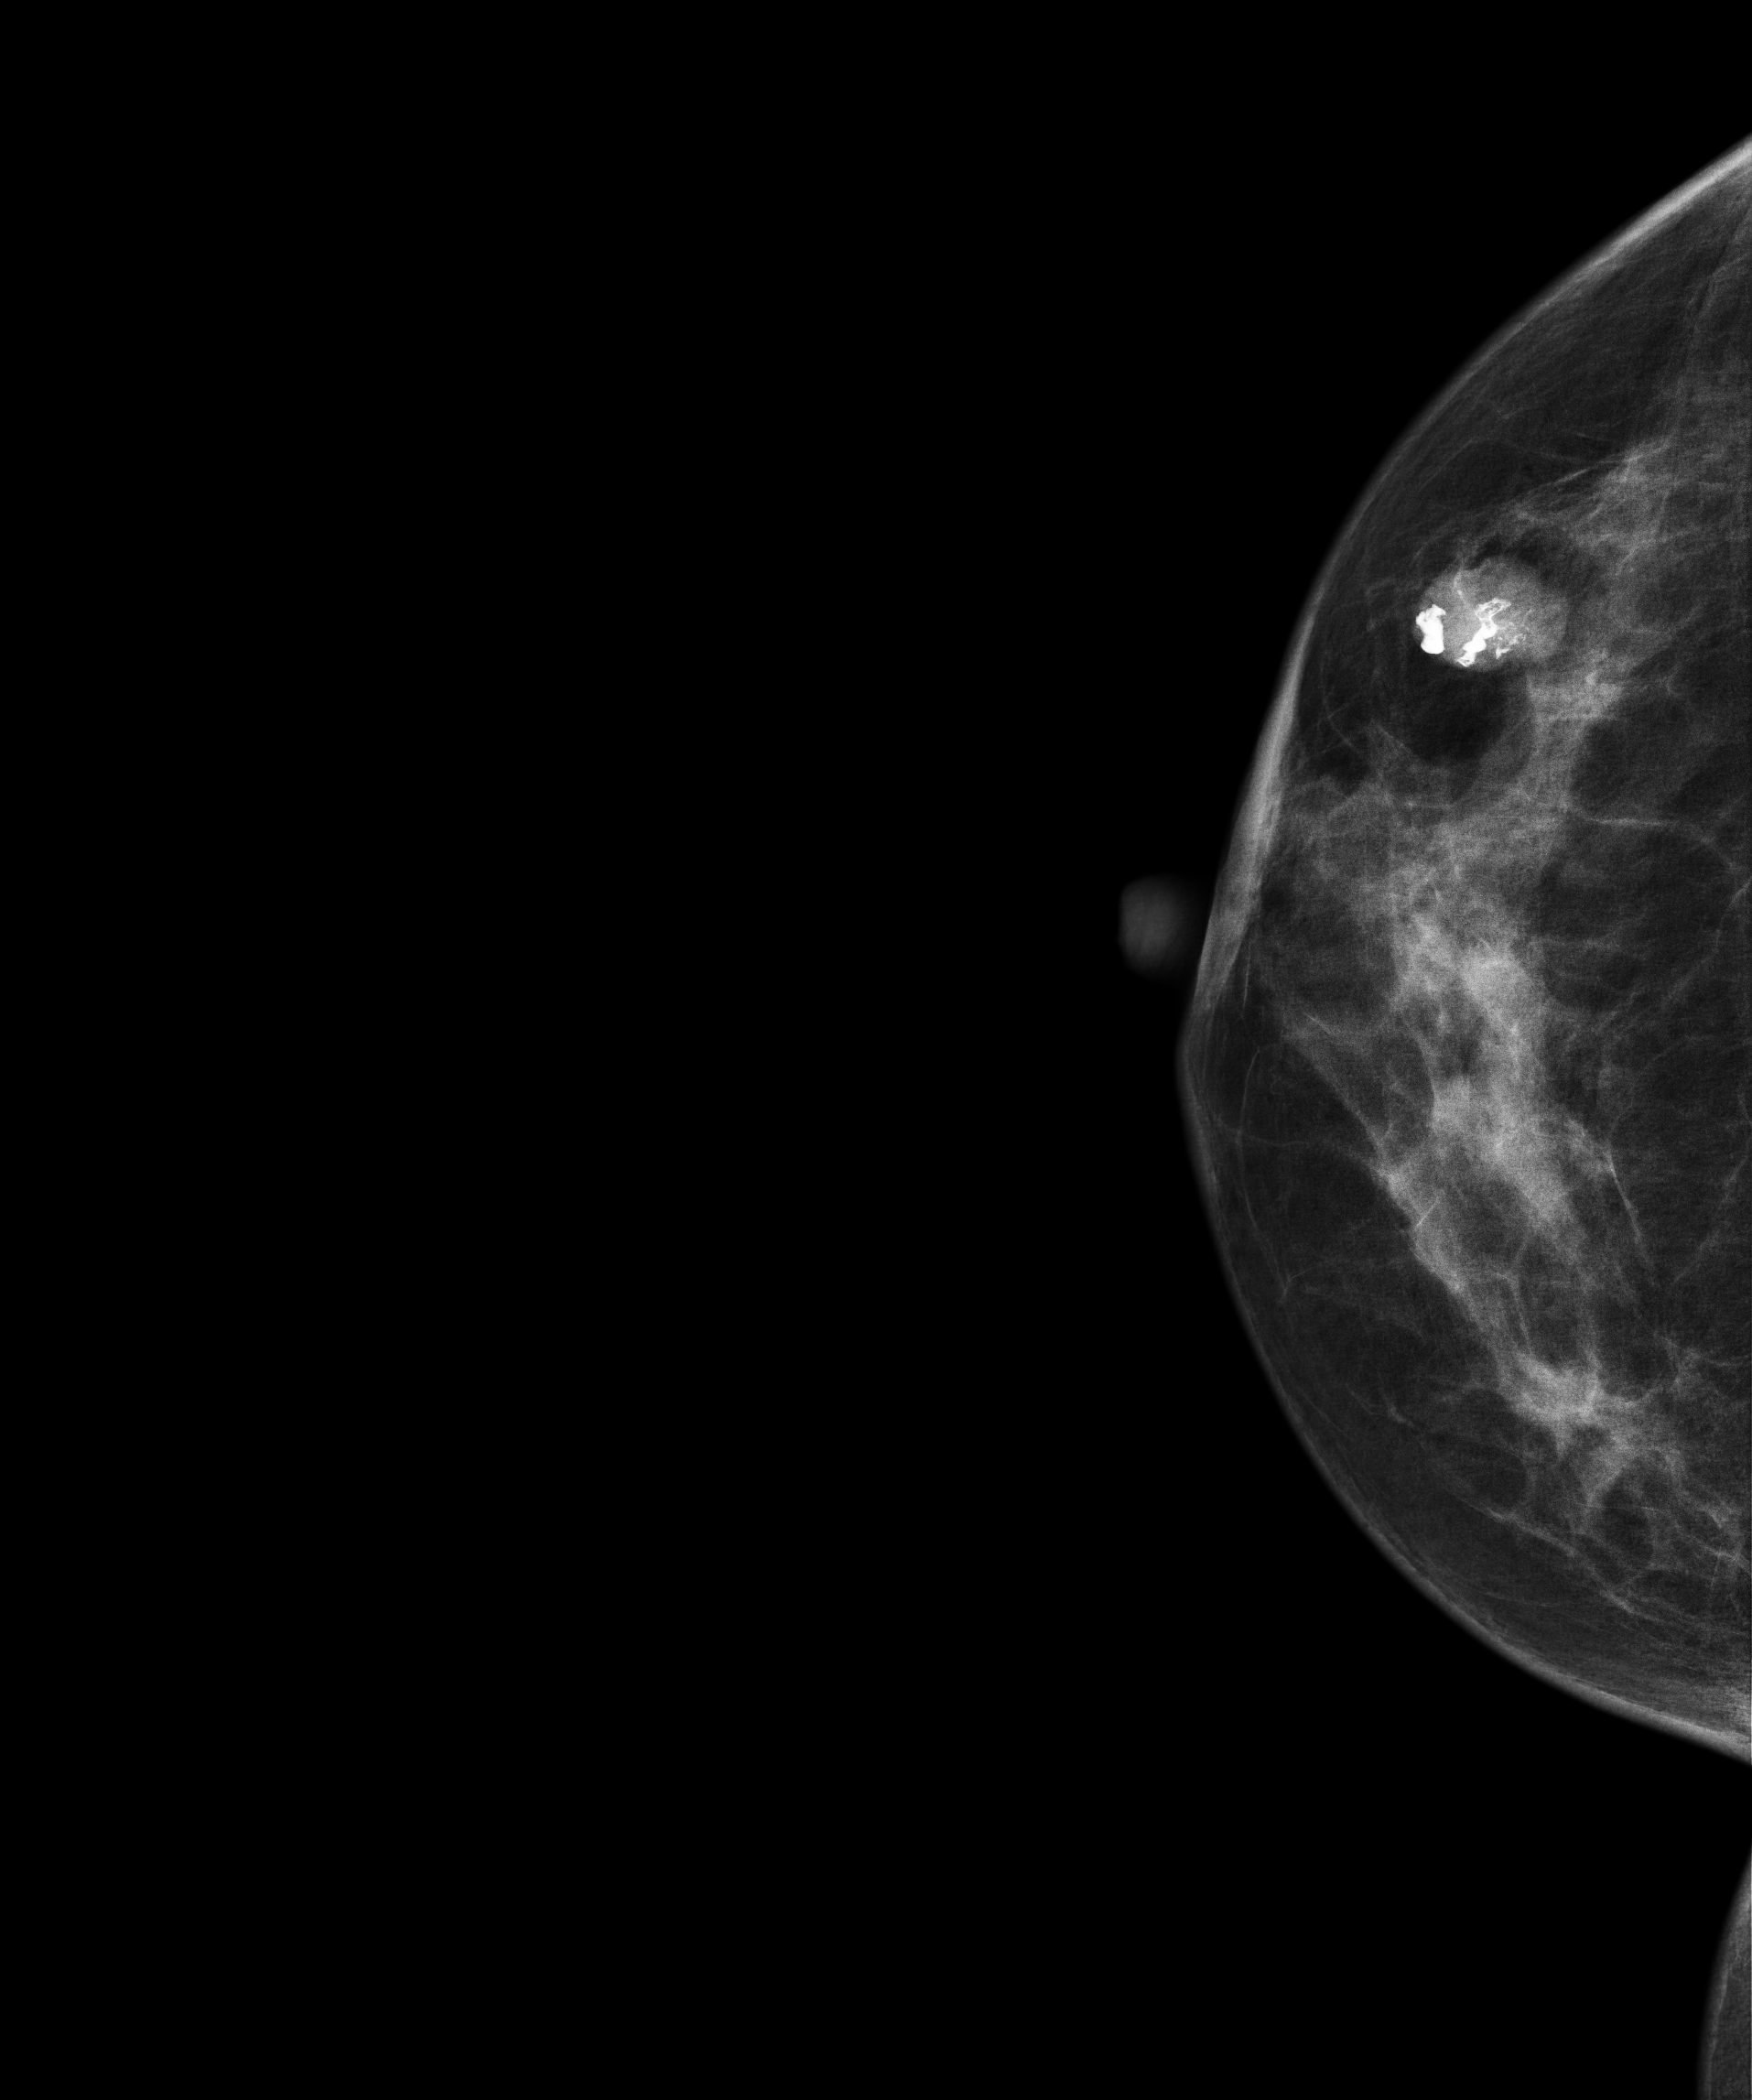
Mammogram, right breast, CC view. 32-year-old patient.
This breast has a mass and calcifications, pathology-confirmed benign.